Medio-lateral oblique mammogram of the left breast. Patient age 45.
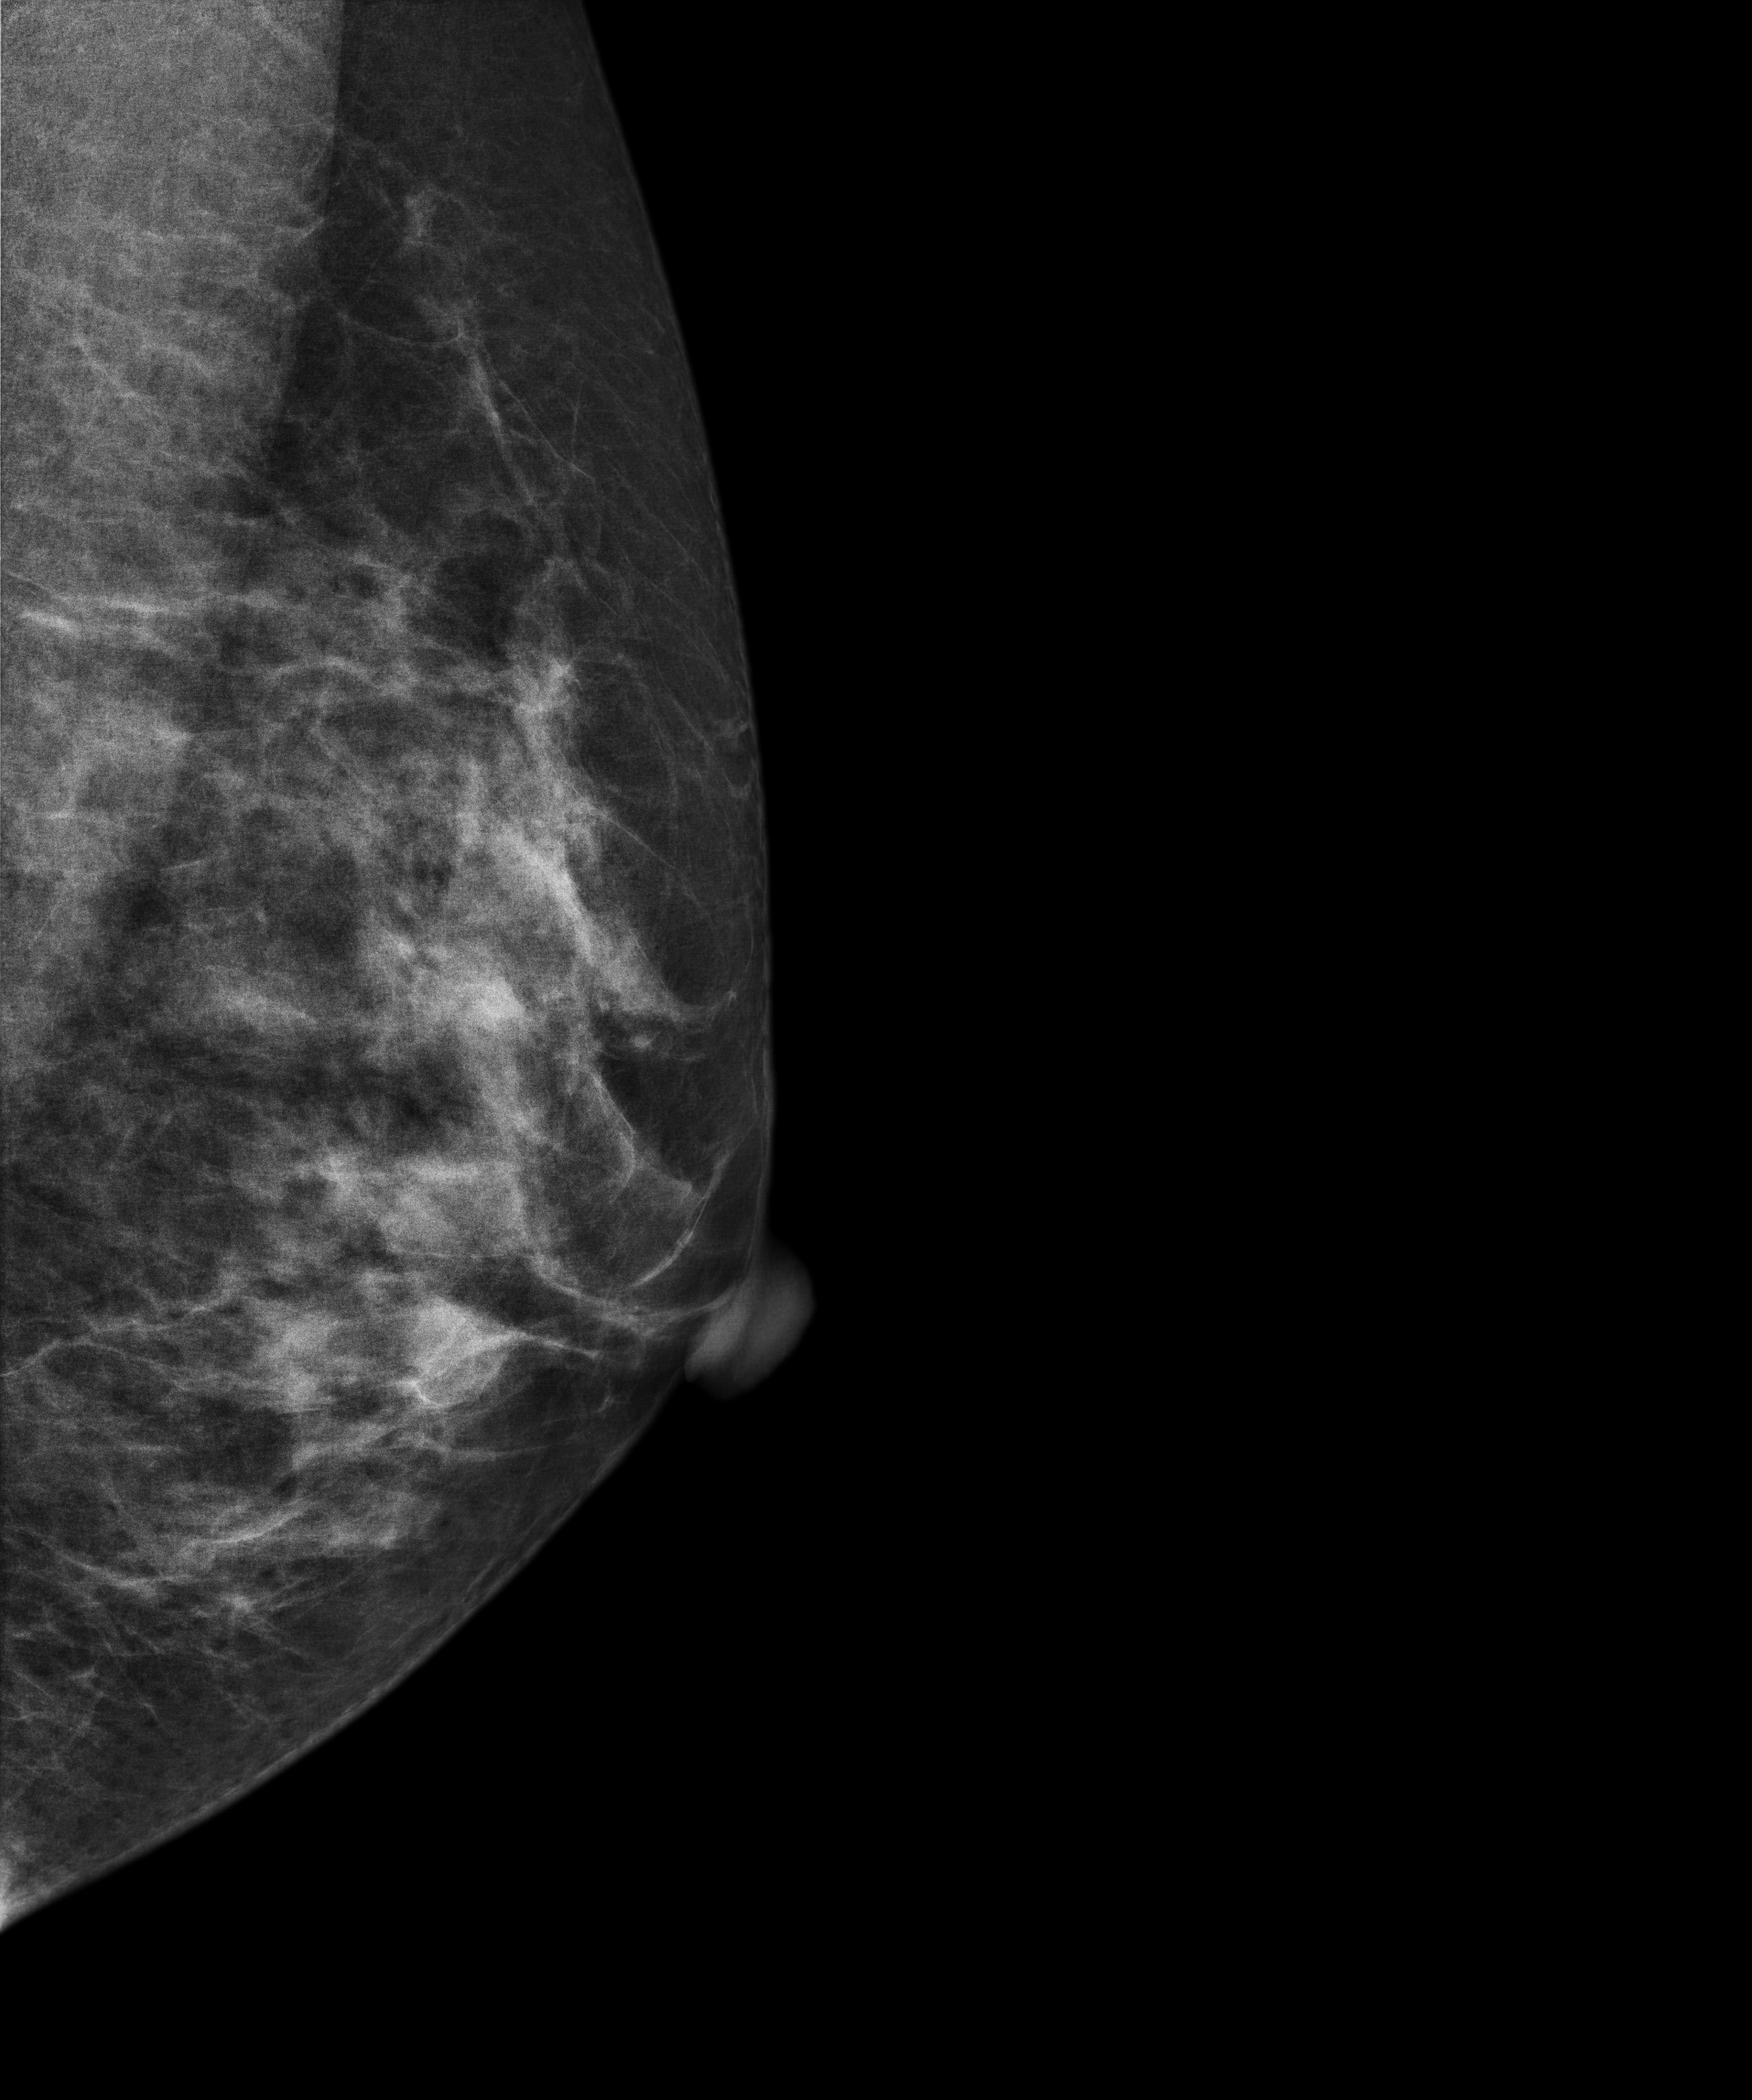
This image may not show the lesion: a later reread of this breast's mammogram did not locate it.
This breast has a mass and calcifications, biopsy-proven malignant. Molecular subtype: luminal B.